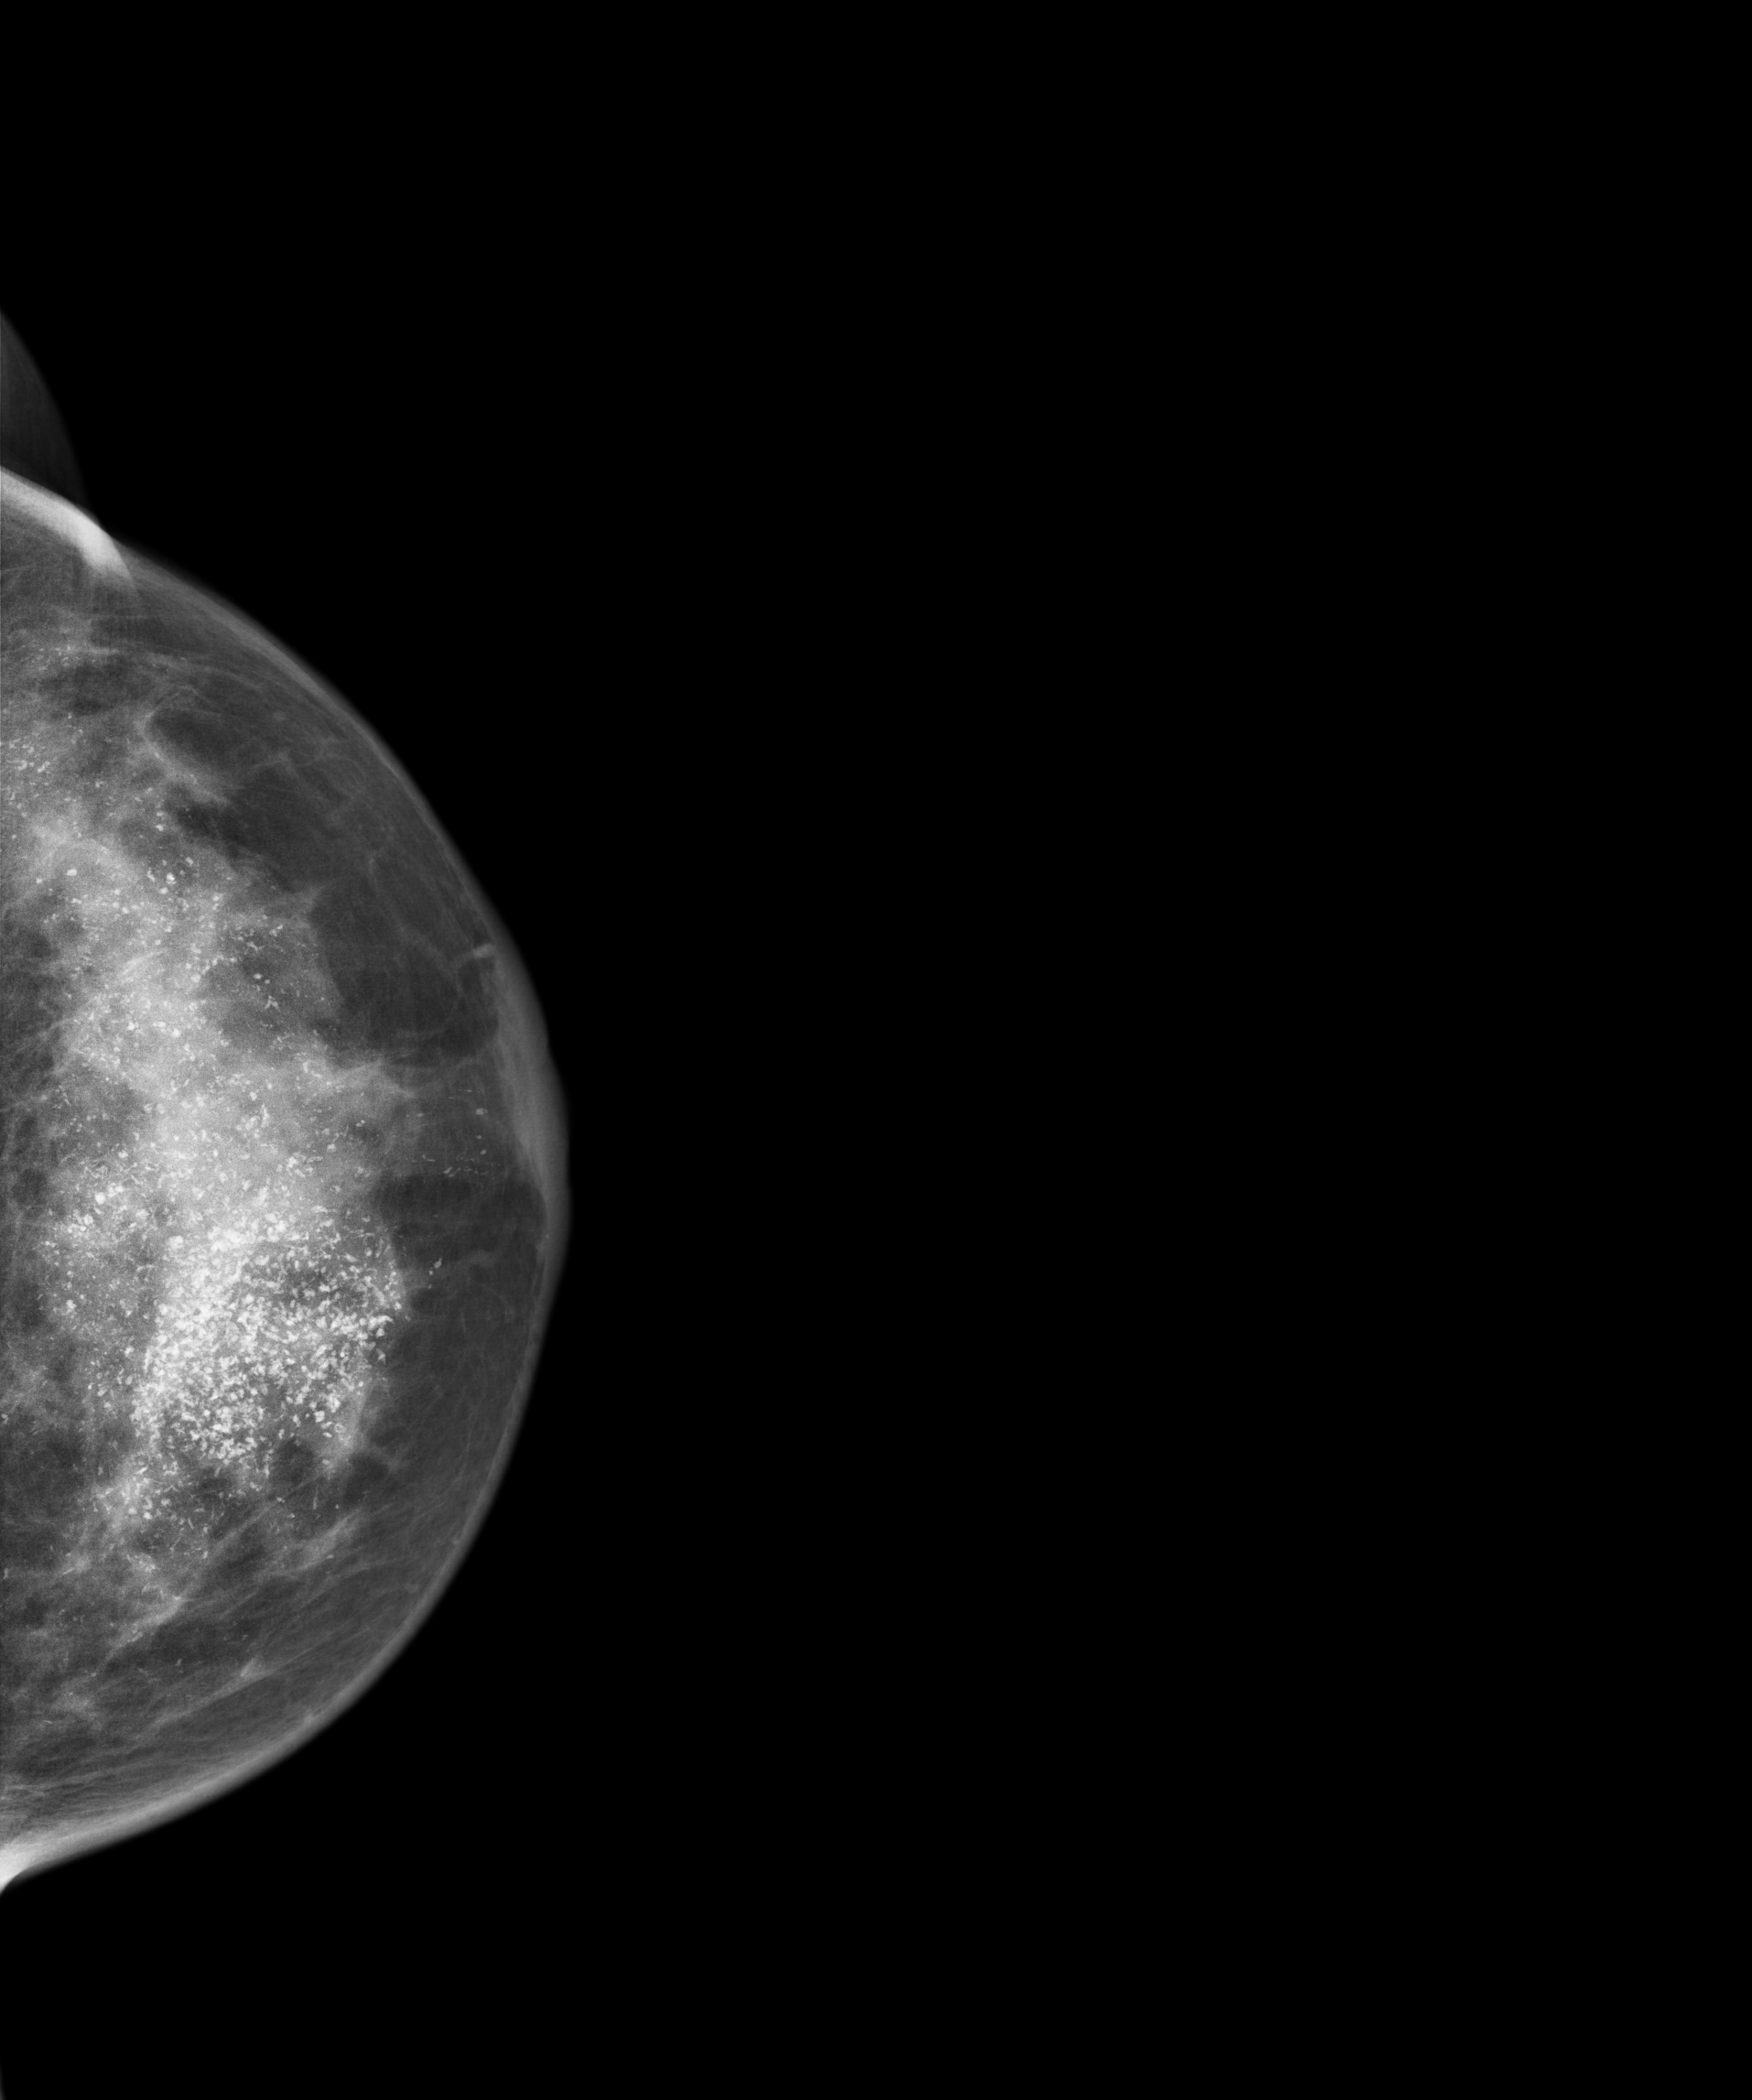
Mammogram, left breast, CC view. Patient age 54.
This breast has a mass and calcifications, biopsy-proven malignant. Molecular subtype: HER2-enriched.